Mammogram — left CC. 78-year-old patient.
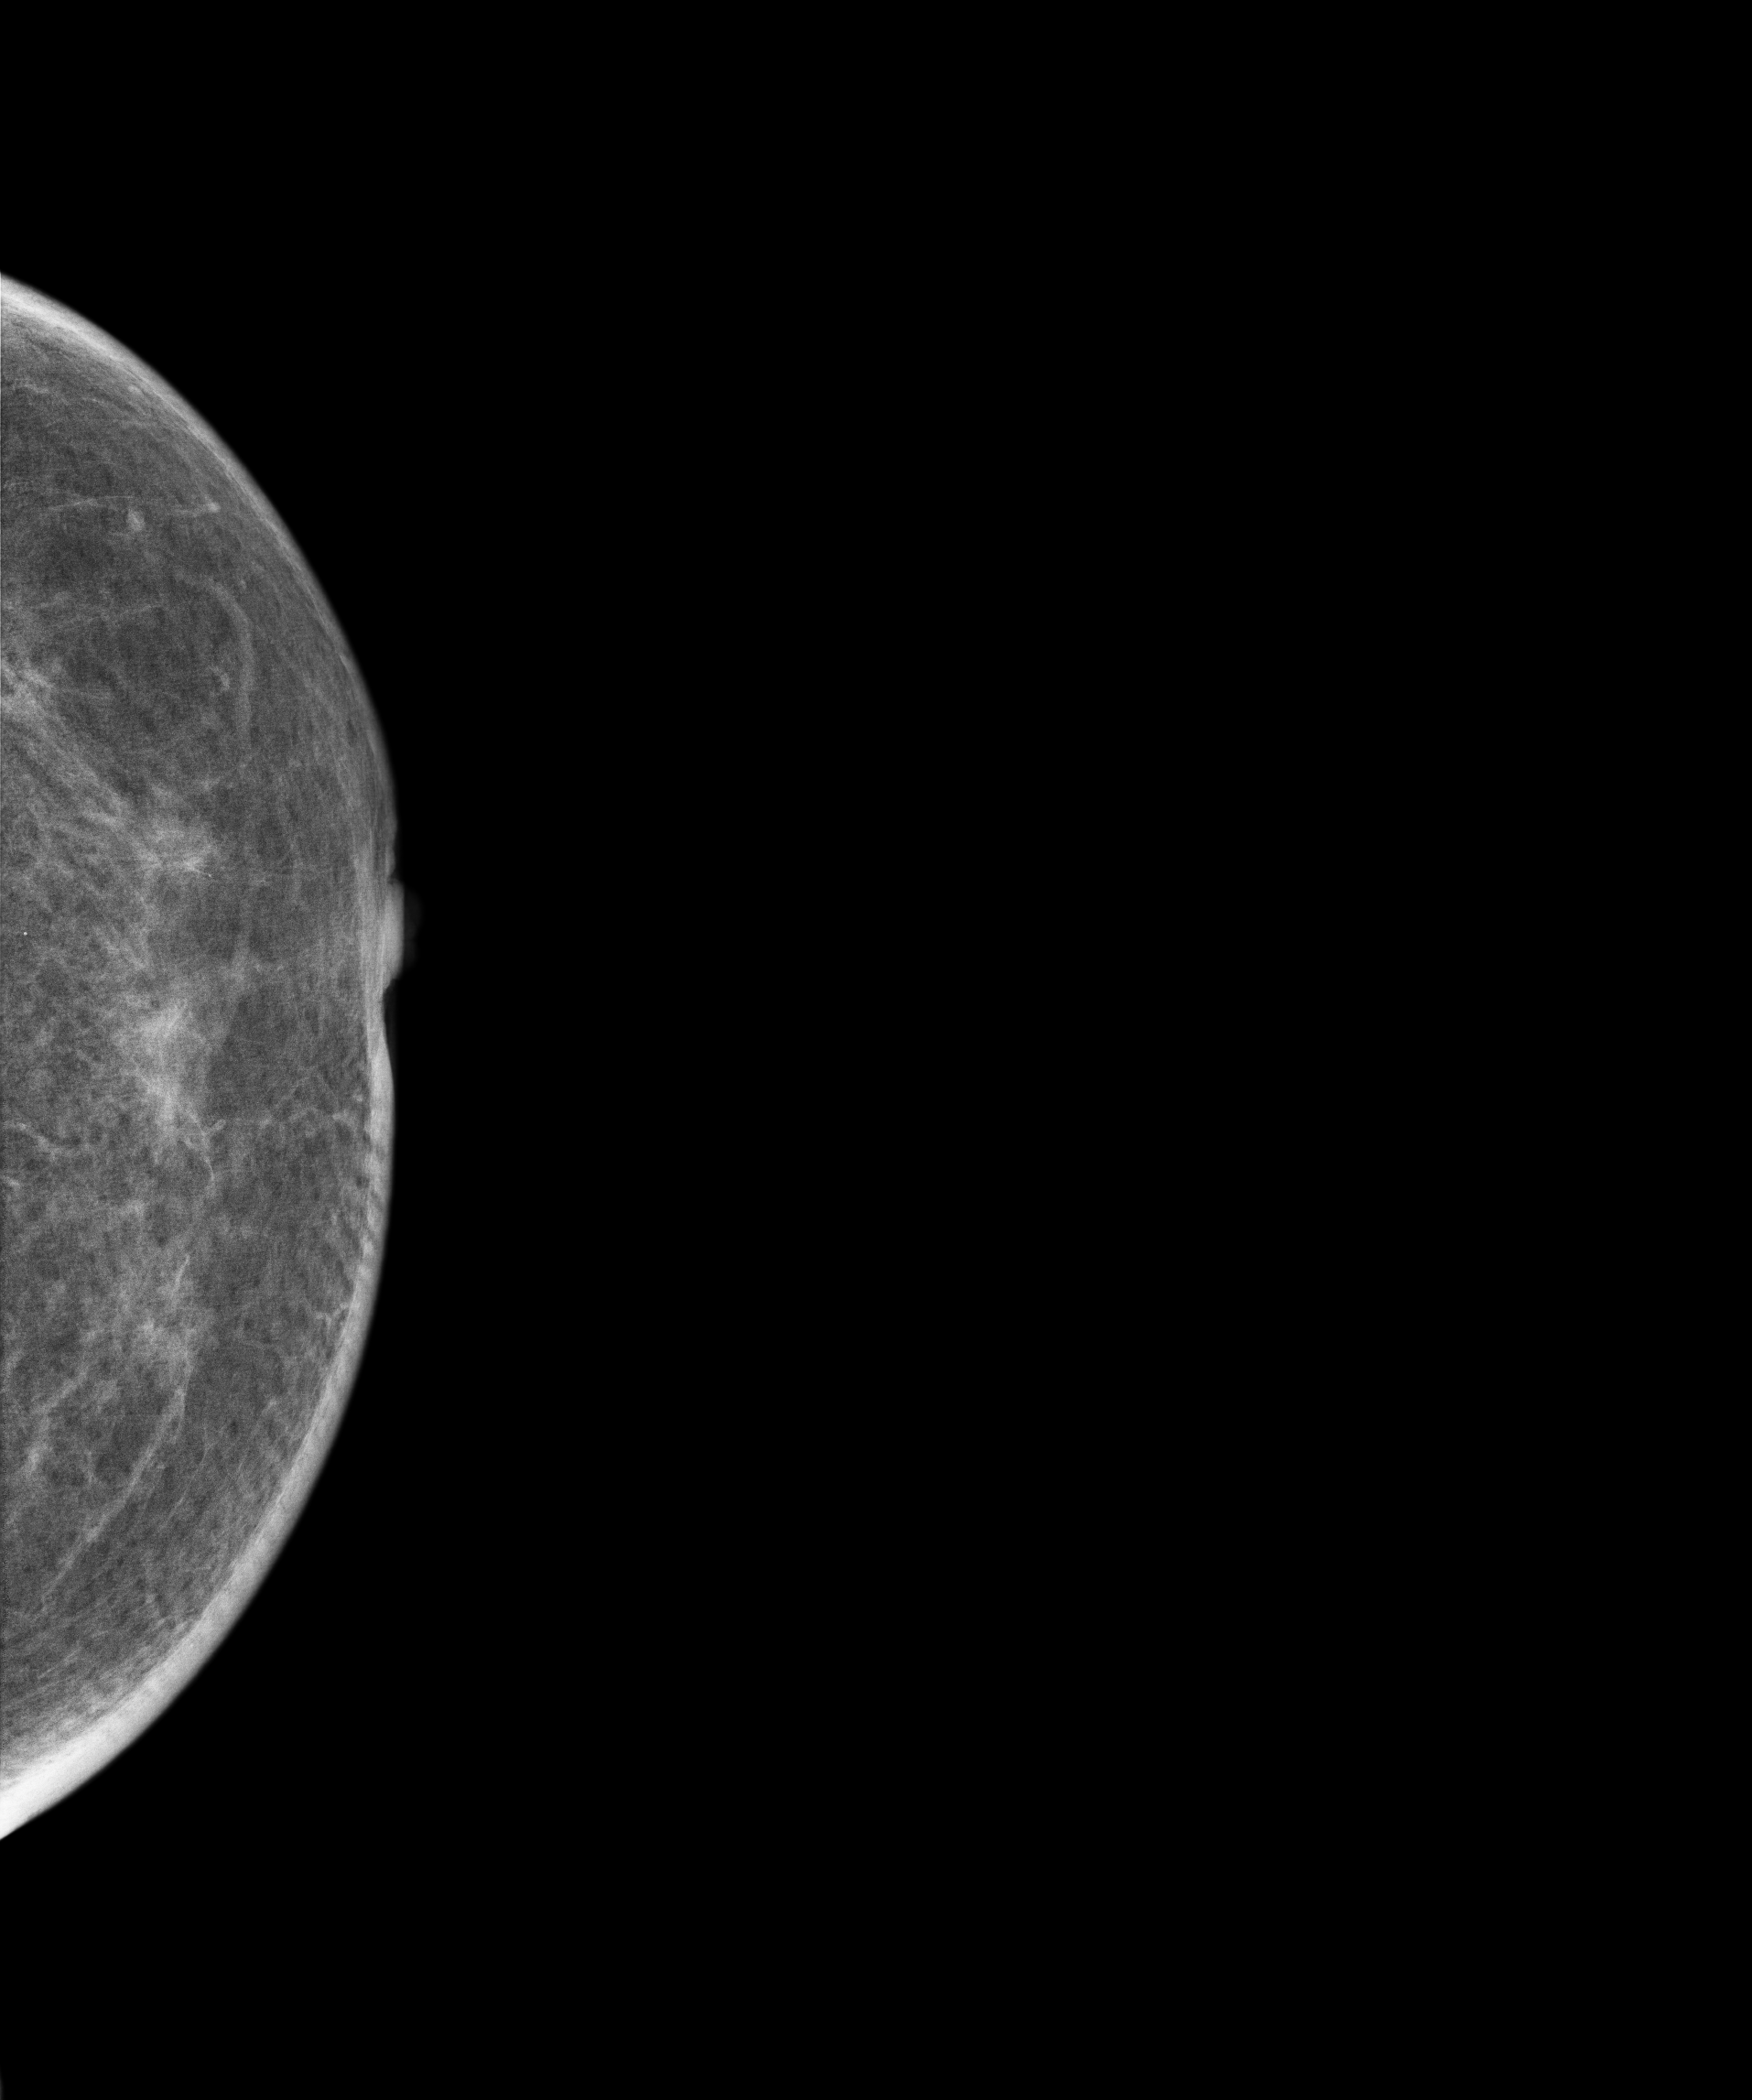
Contralateral breast — no documented abnormality on this side.